Mammogram, right breast, cranio-caudal view. 50-year-old patient.
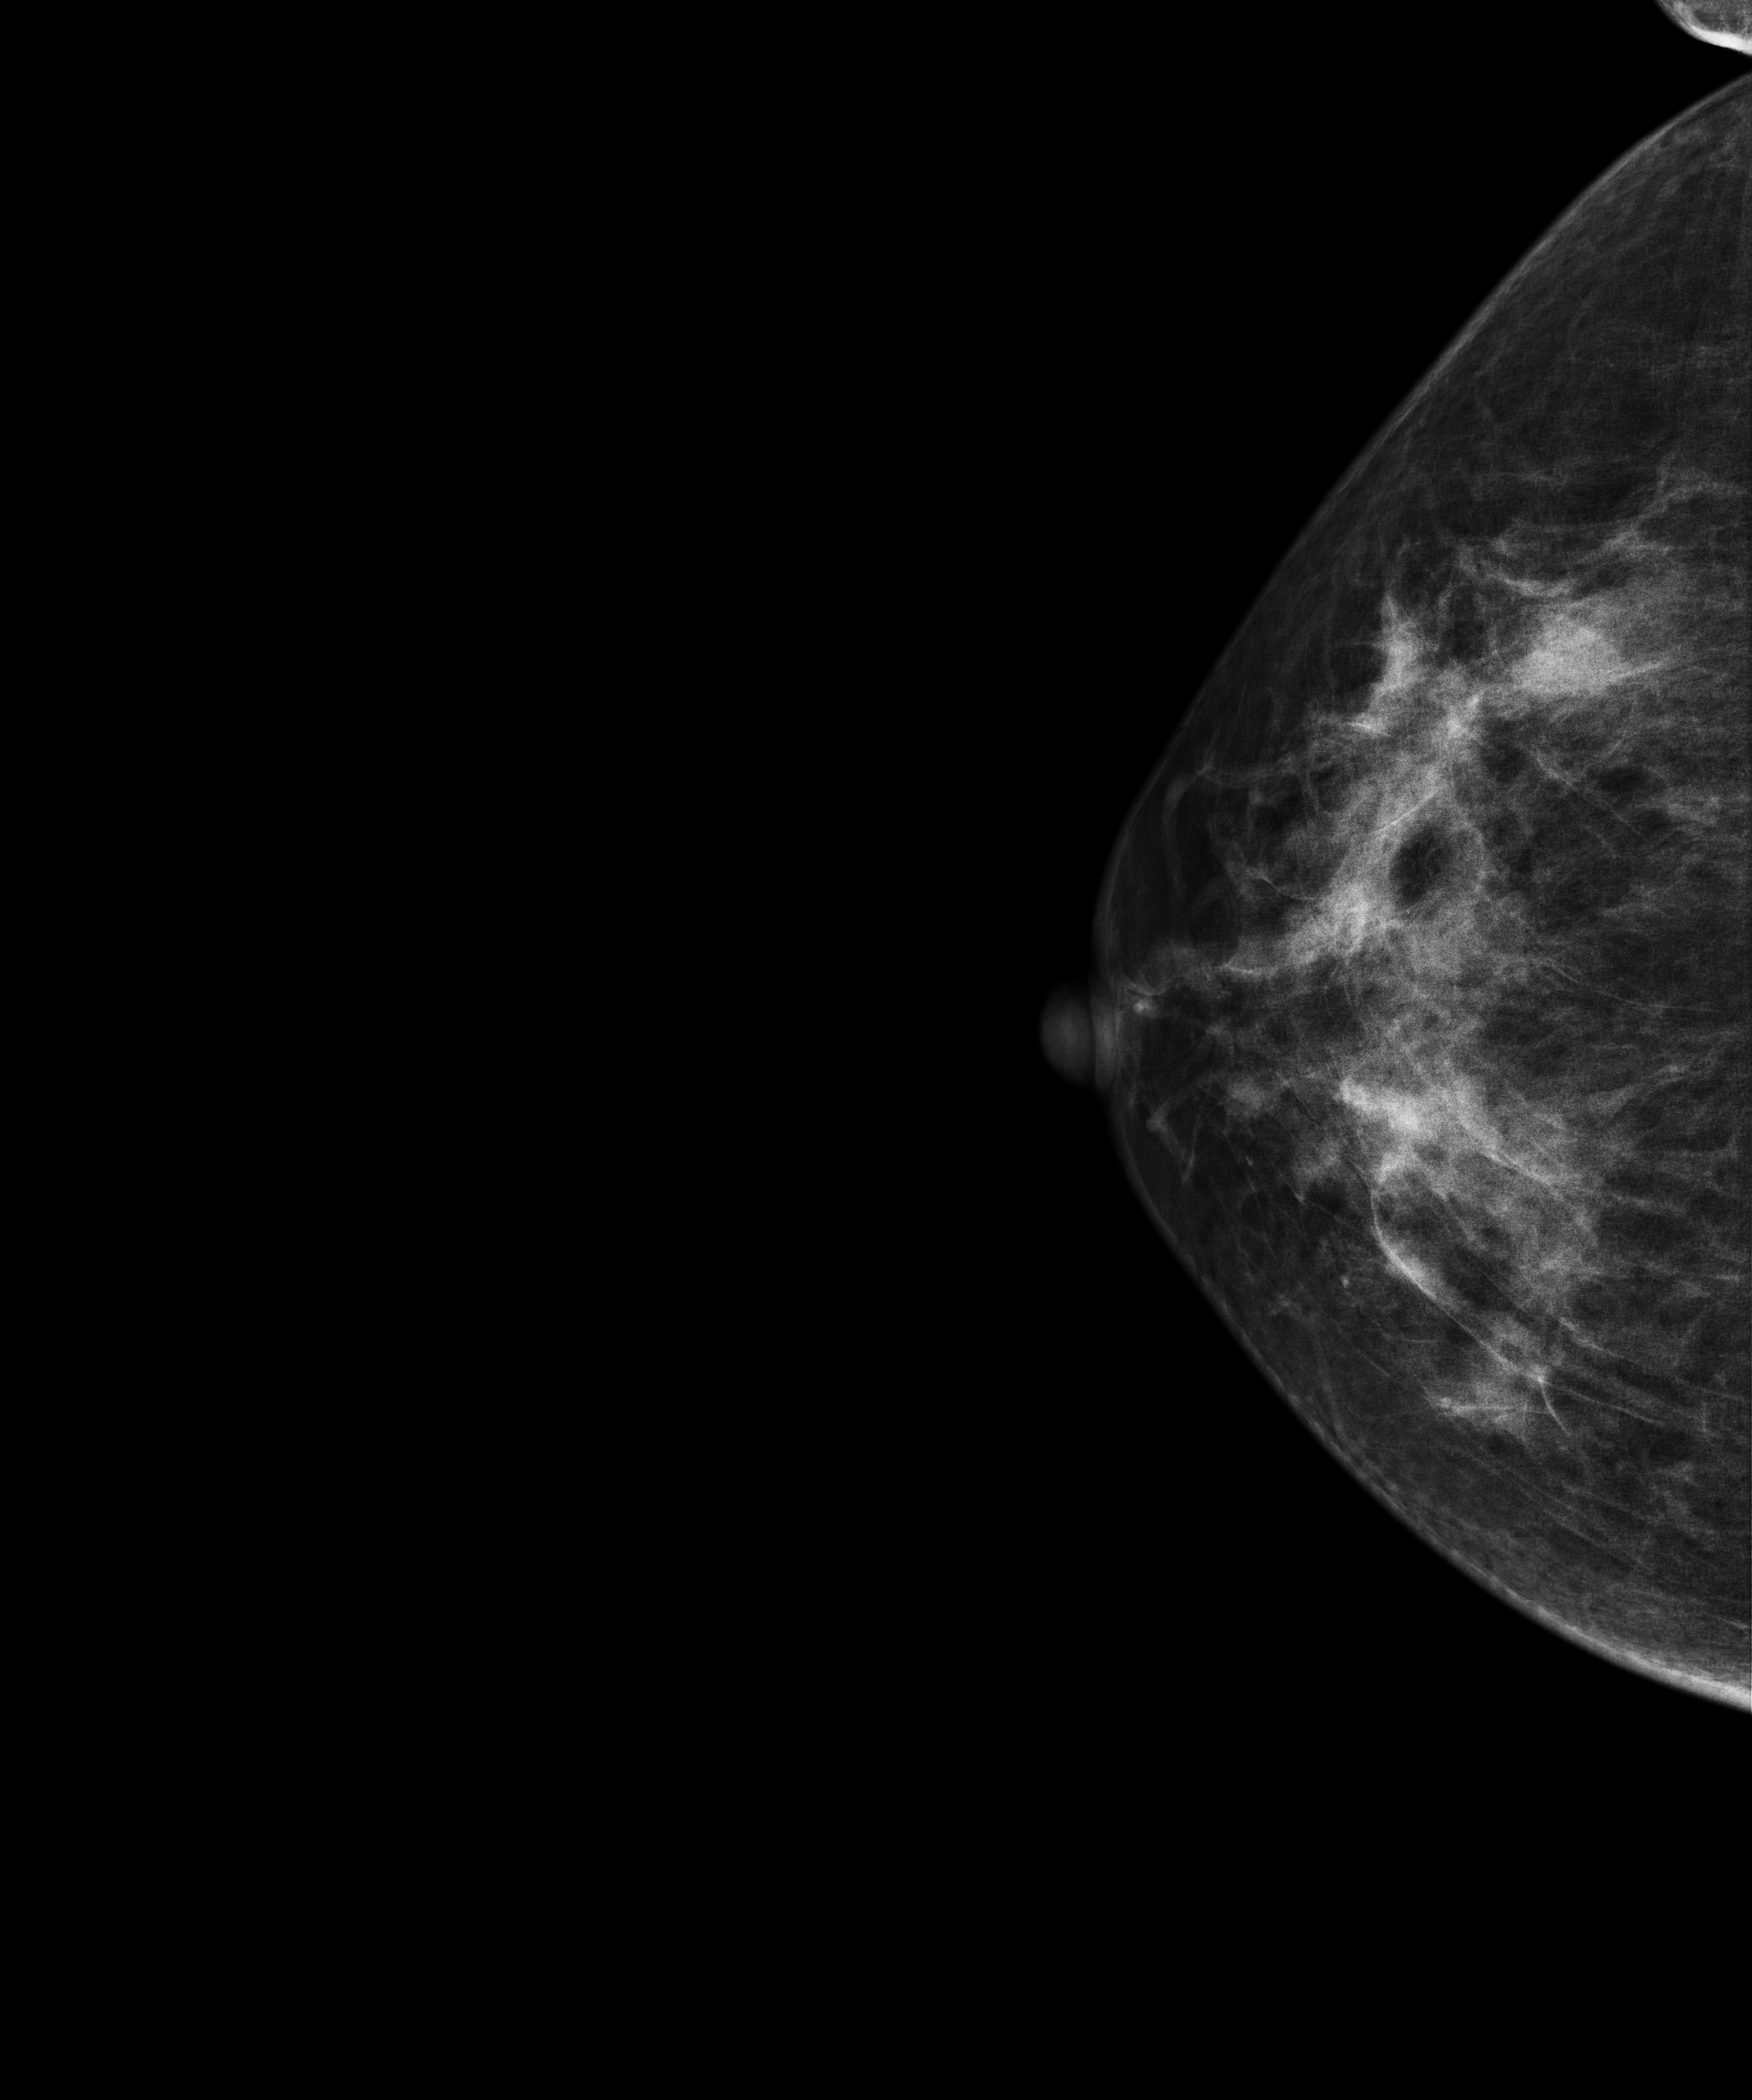
This breast has a mass, pathology-confirmed malignant. Molecular subtype: luminal B.